Mammogram, right breast, cranio-caudal view. 59 y/o patient.
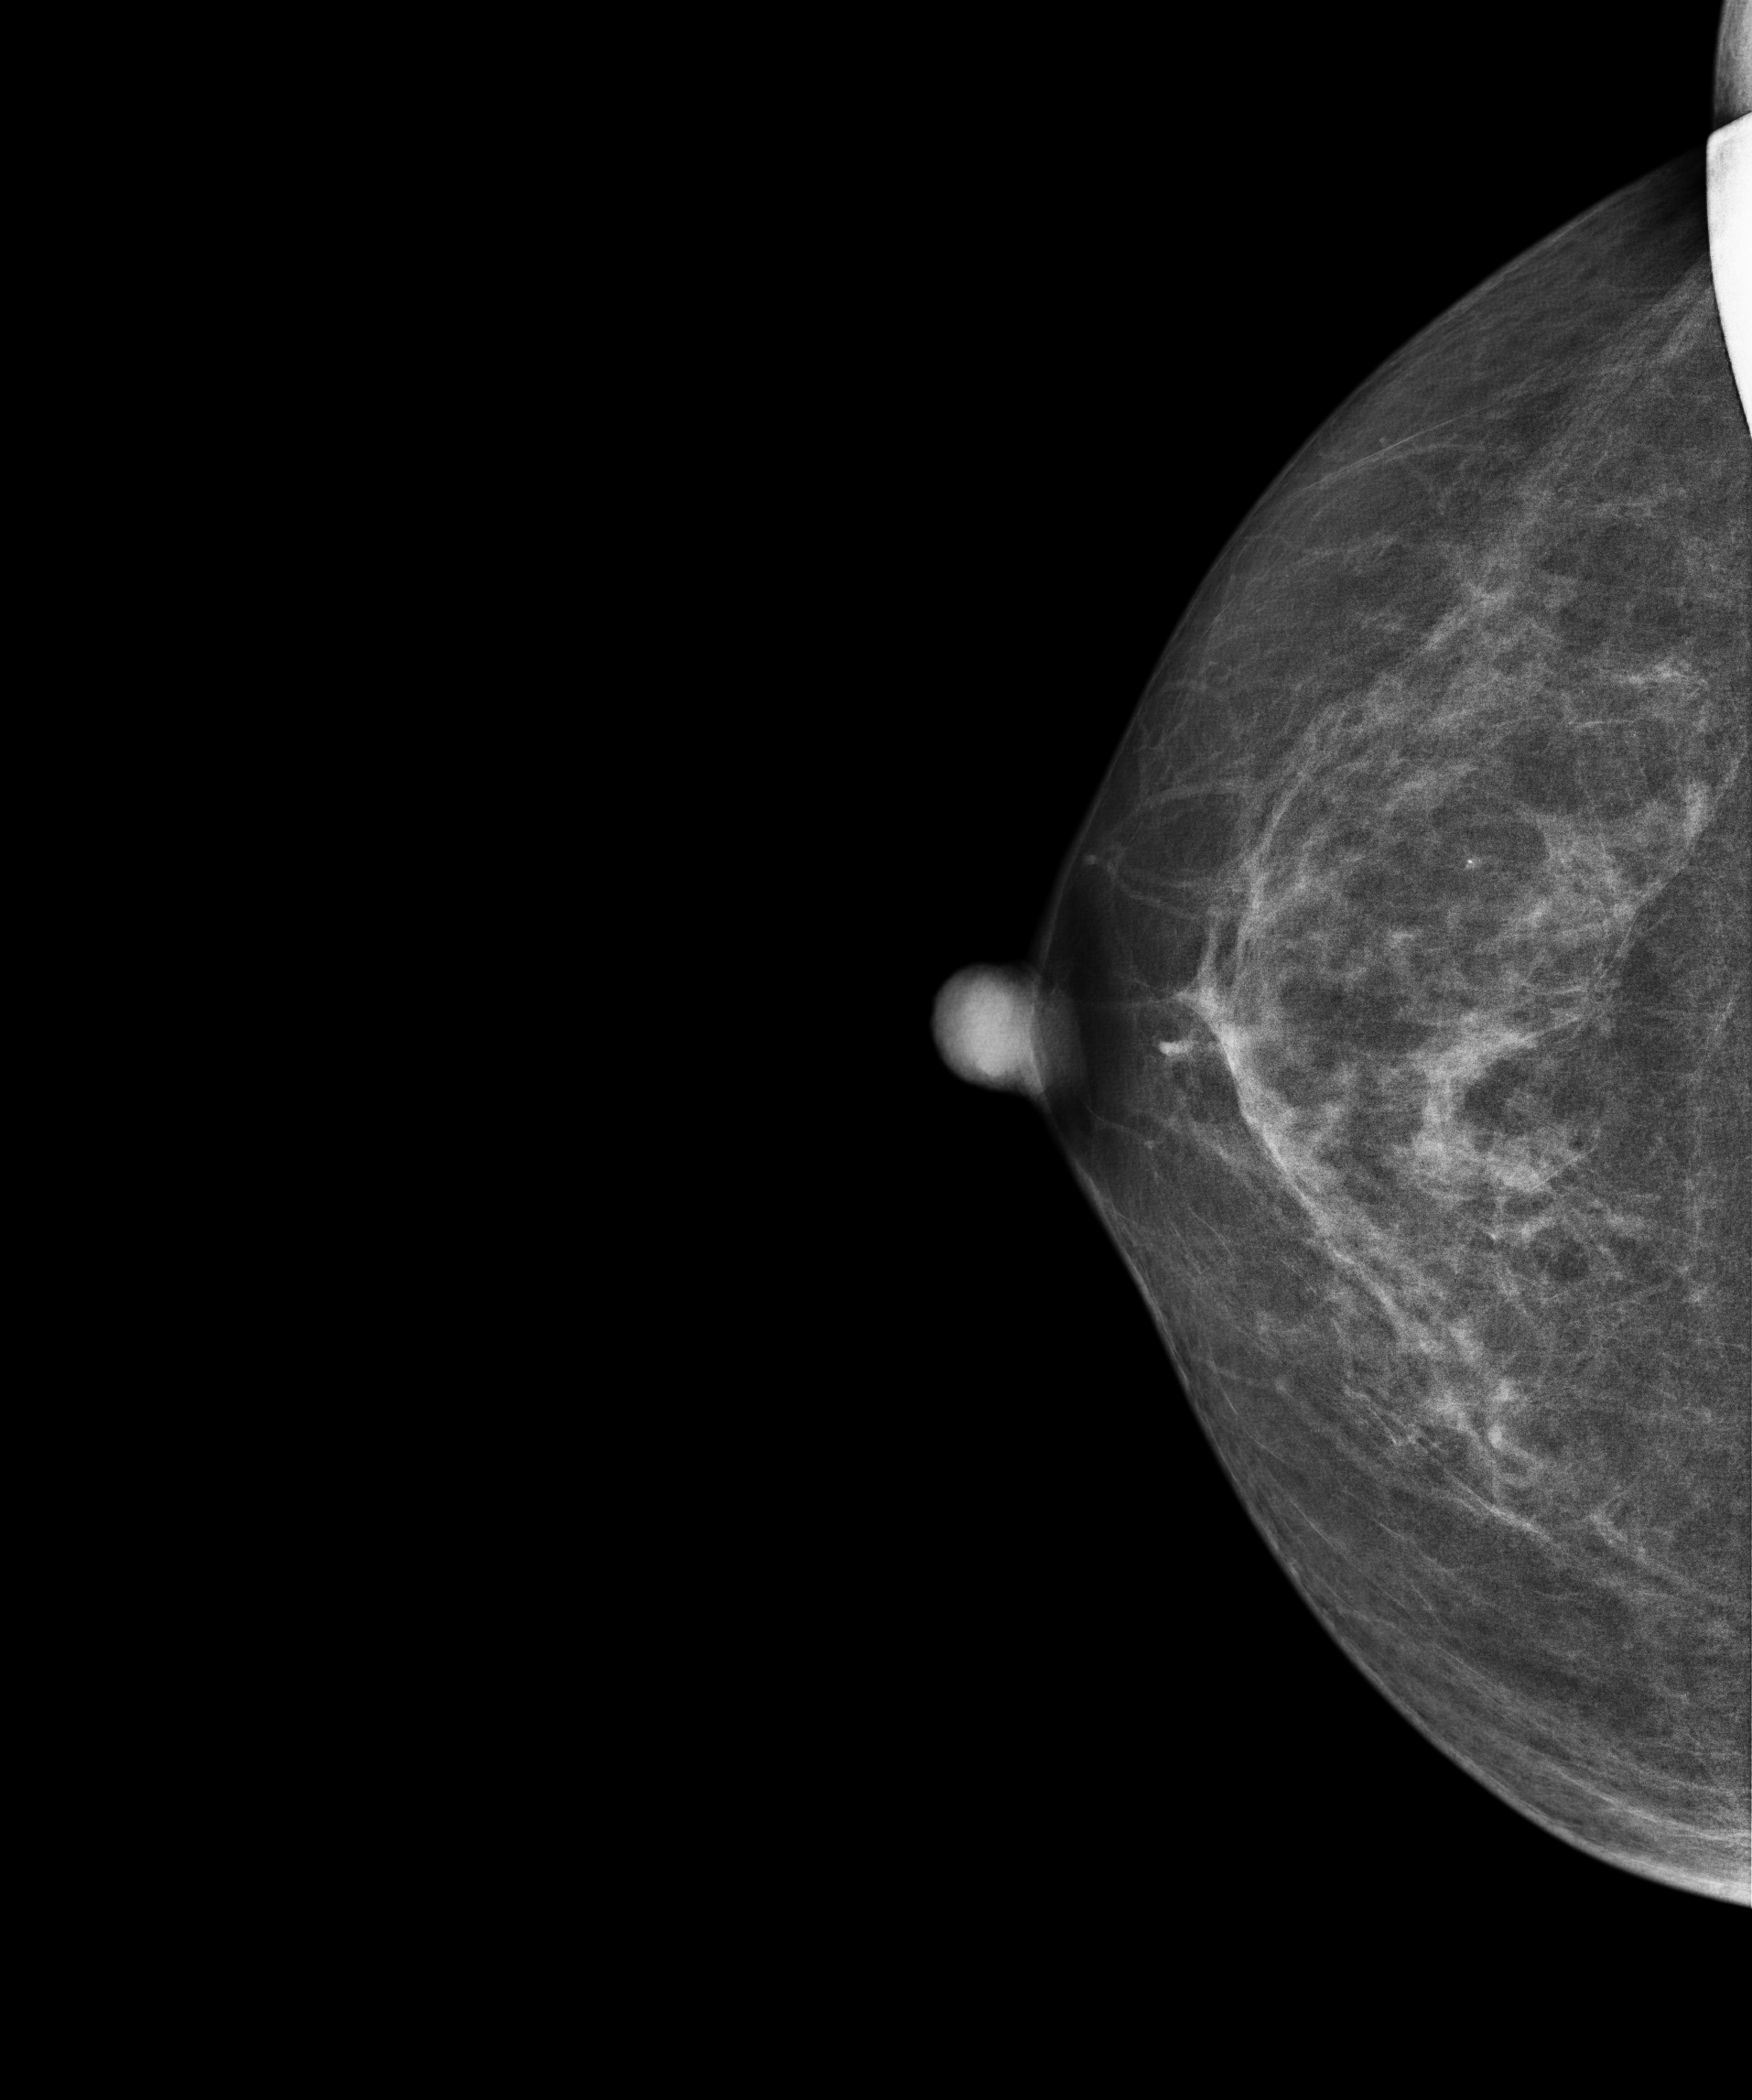
Contralateral breast — no documented abnormality on this side.